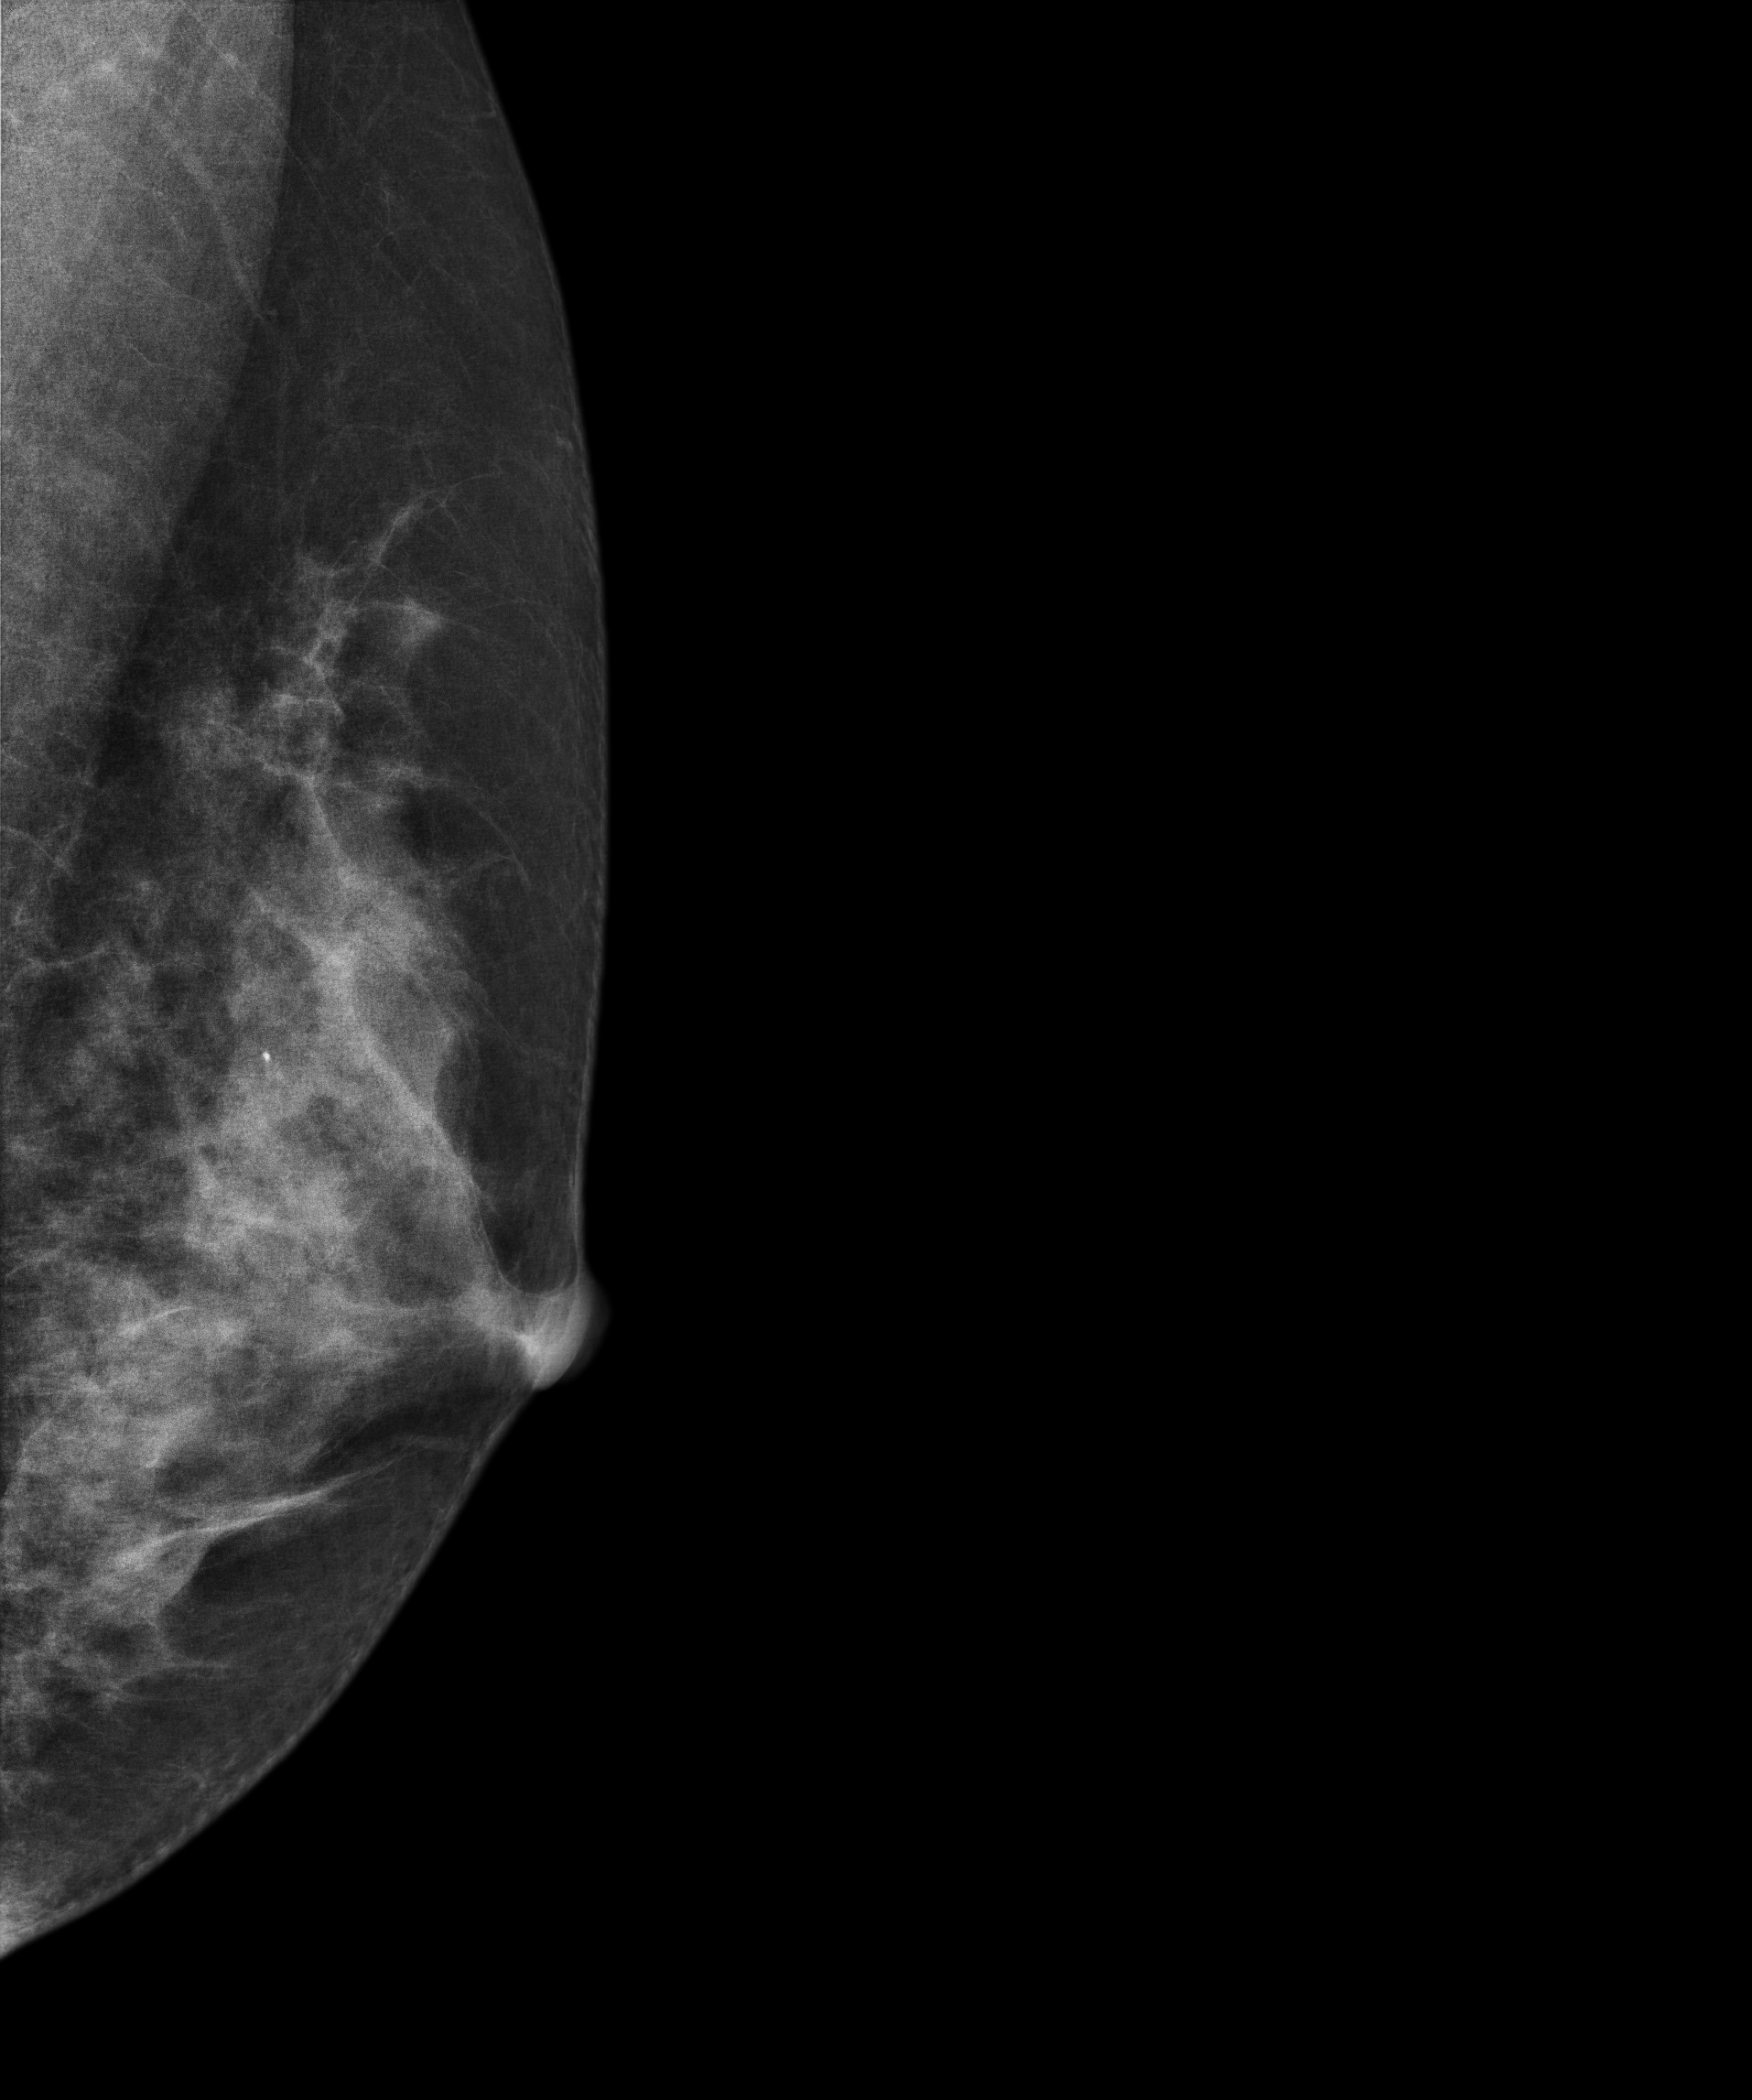
Left-breast mammogram, medio-lateral oblique. 27-year-old patient.
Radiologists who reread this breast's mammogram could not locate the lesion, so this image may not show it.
This breast has a mass and calcifications, histologically confirmed benign.